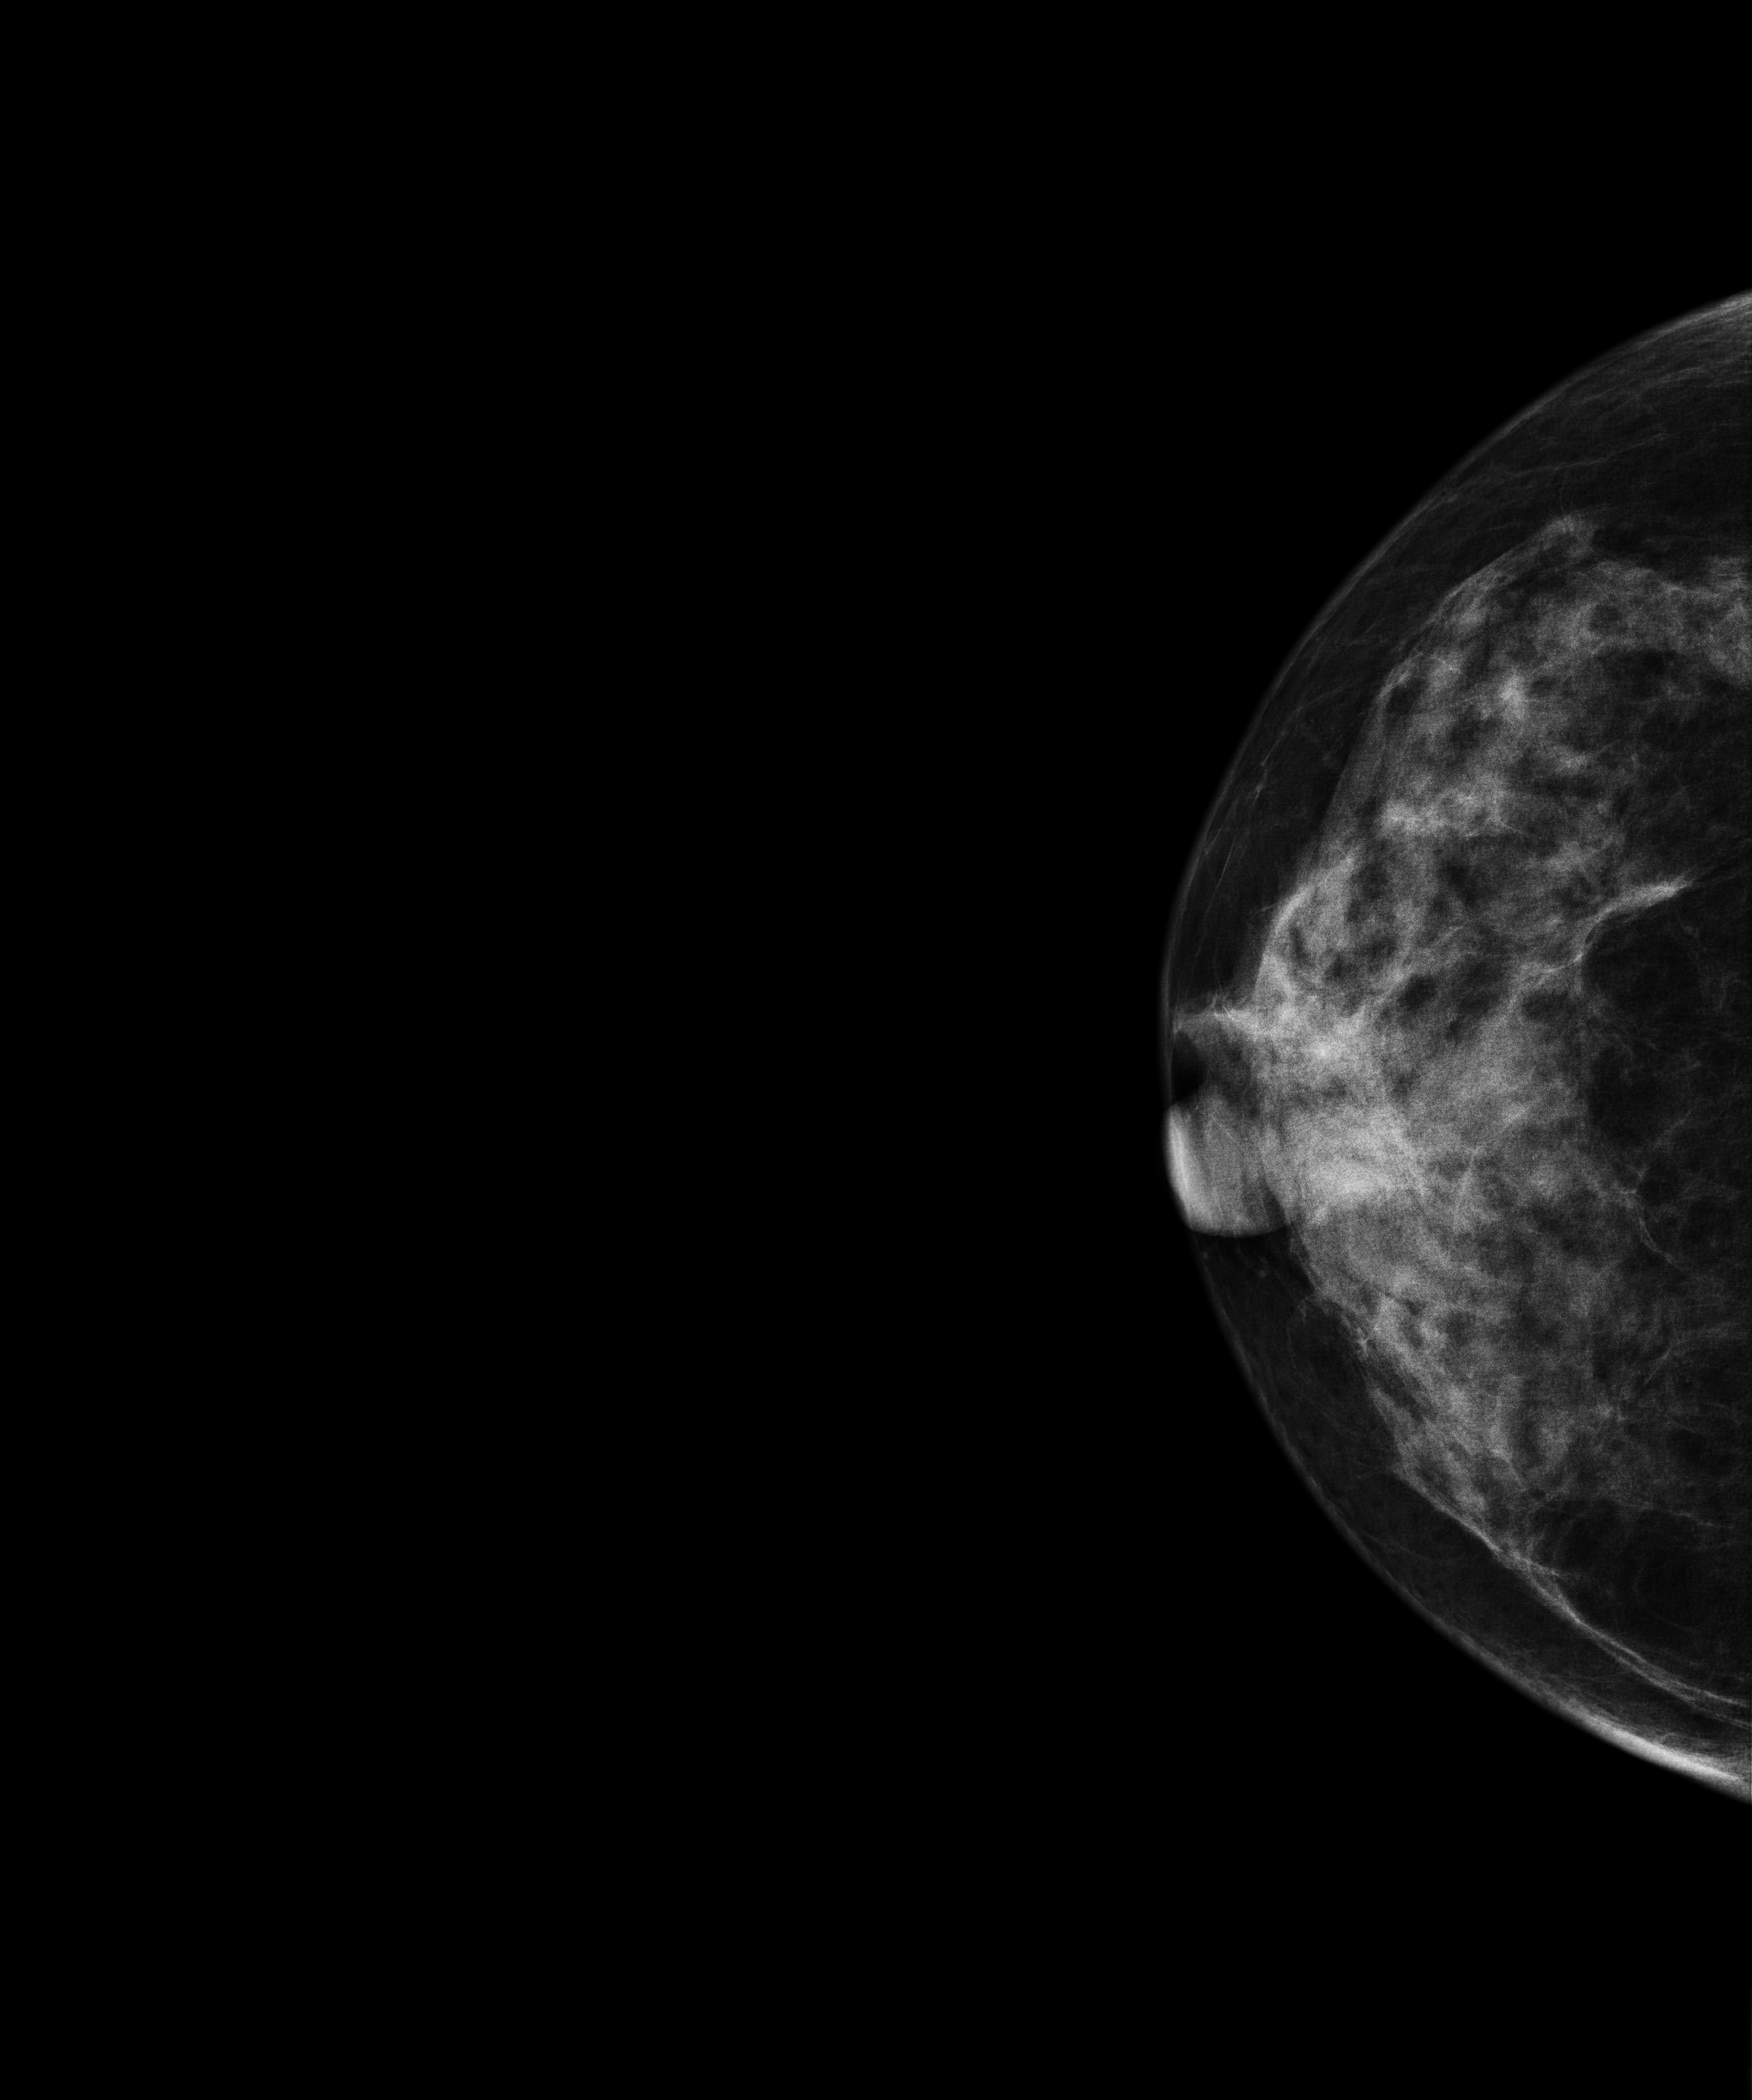
Mammogram — right CC. Patient age 47.
This breast has a mass, biopsy-proven benign.